Digital mammography. Right breast, medio-lateral oblique projection. Patient age 45.
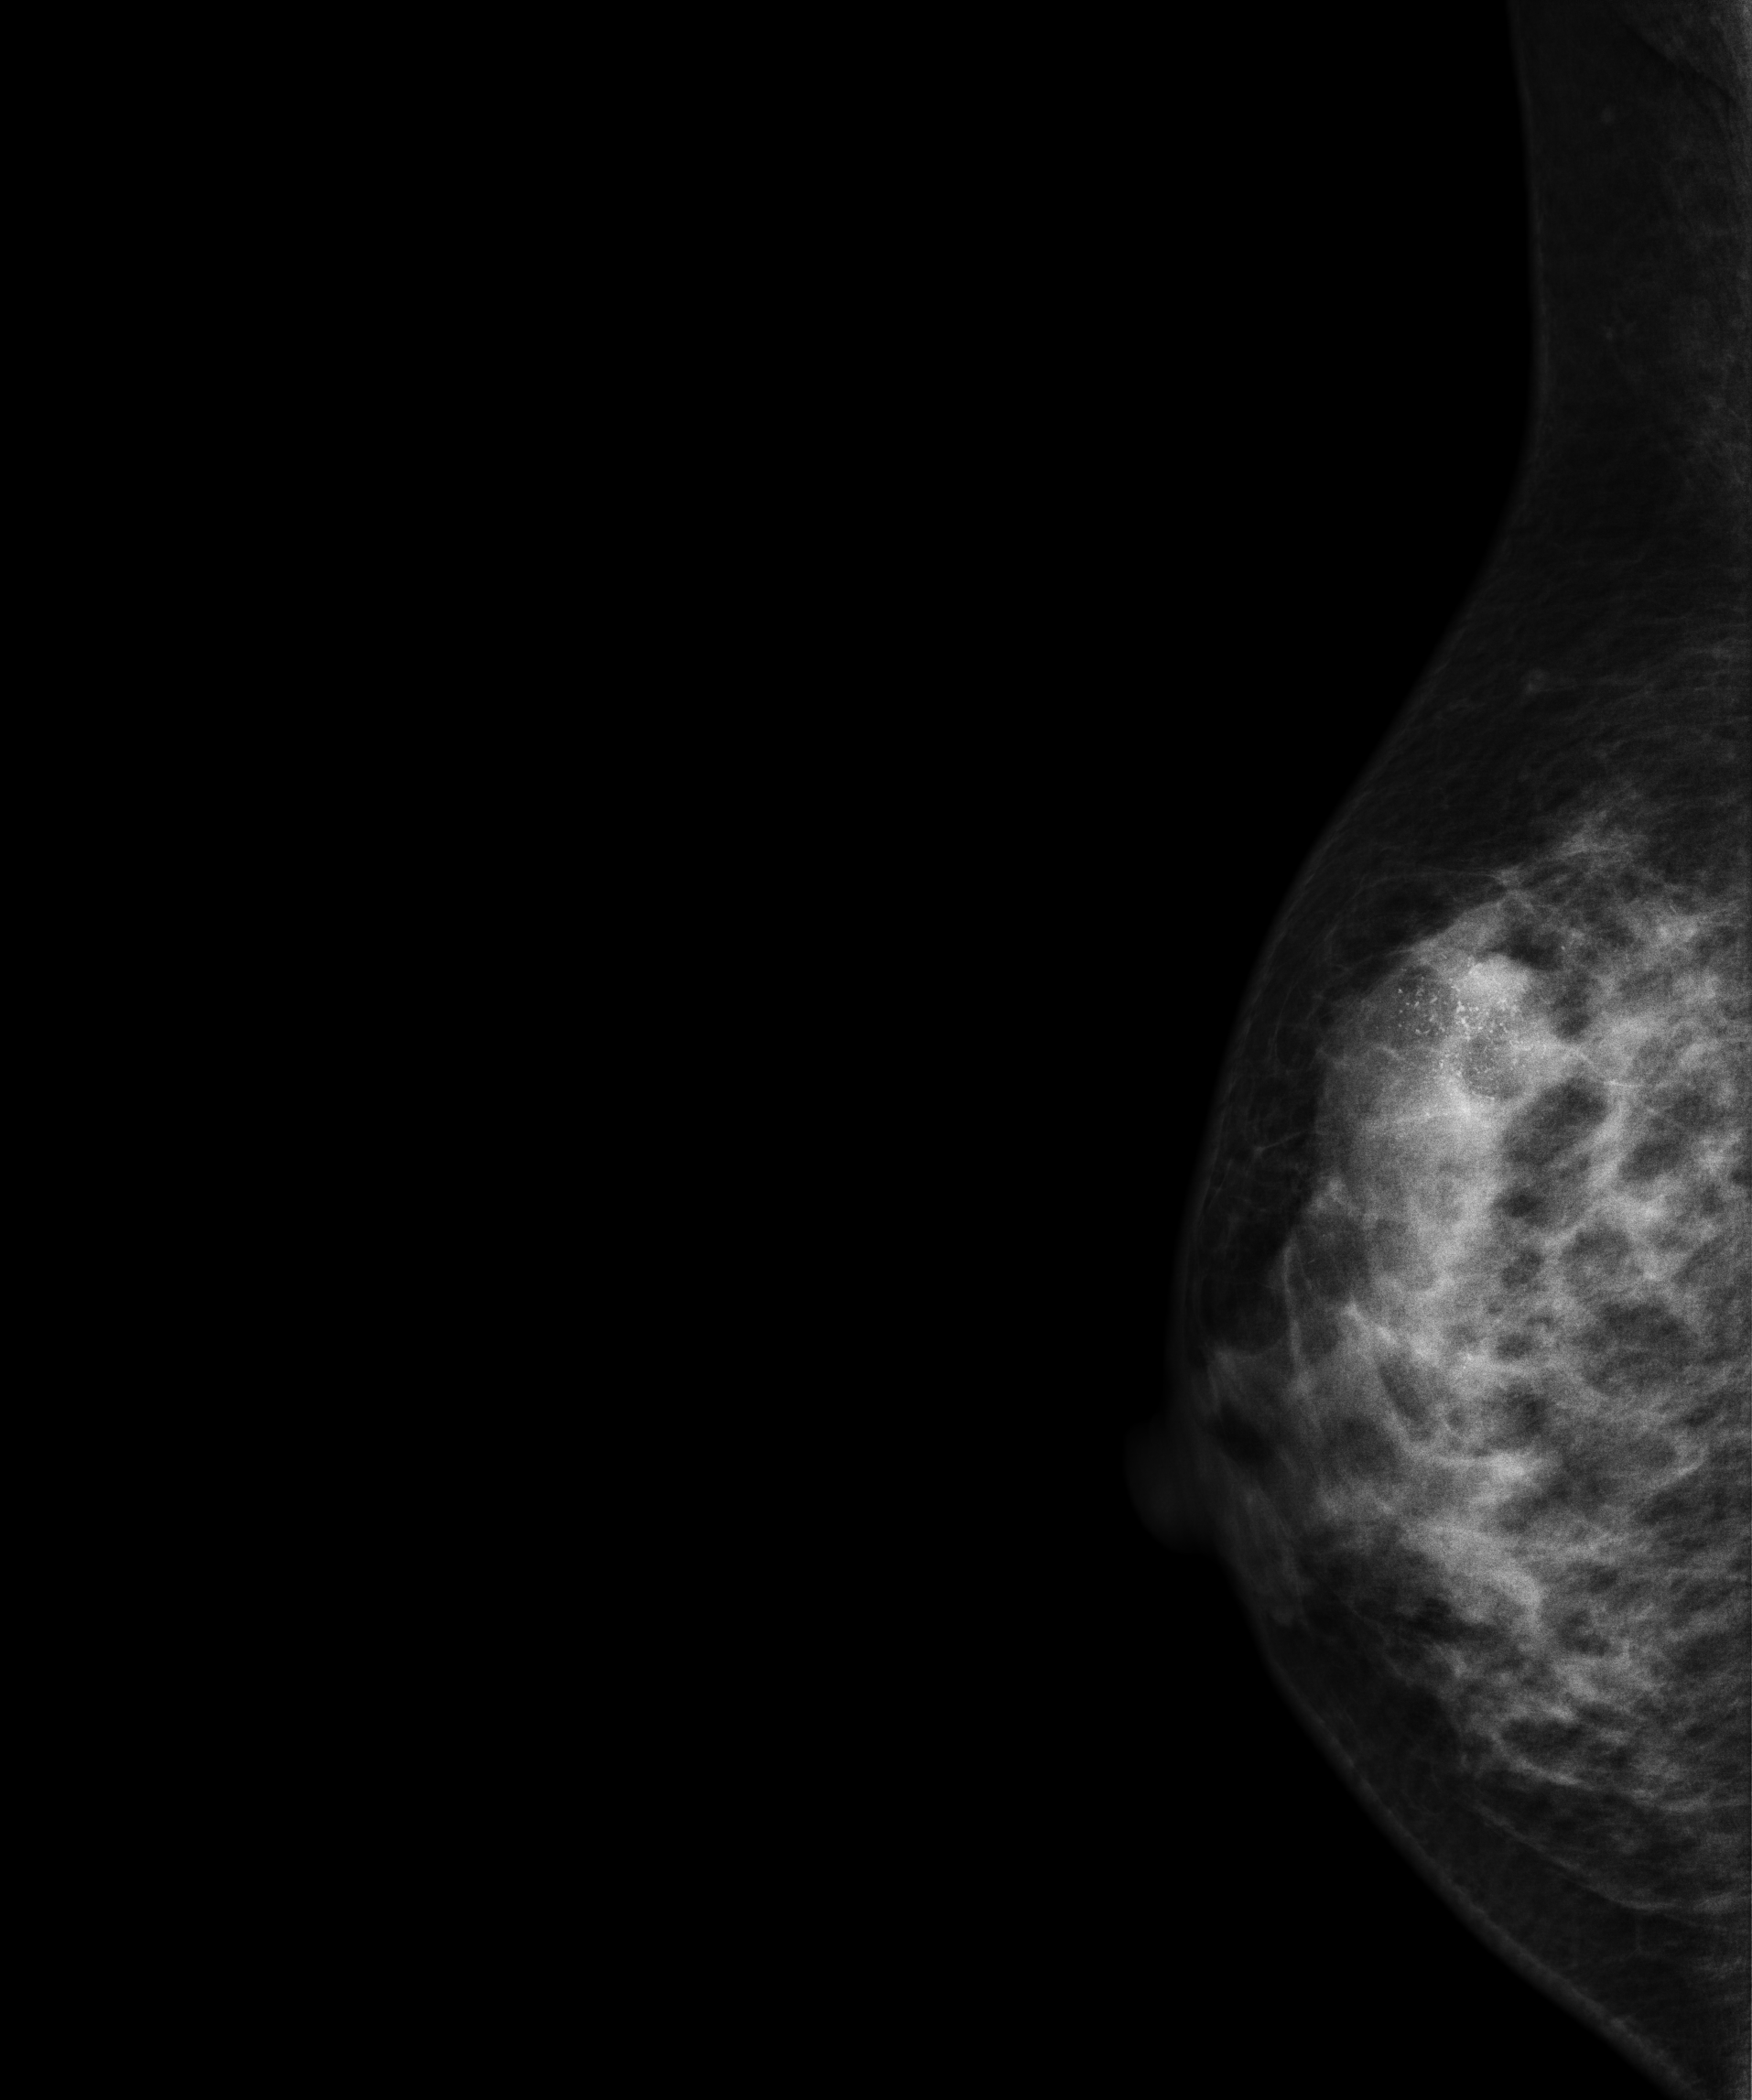
This breast has a mass and calcifications, biopsy-confirmed malignant. Molecular subtype: luminal B.